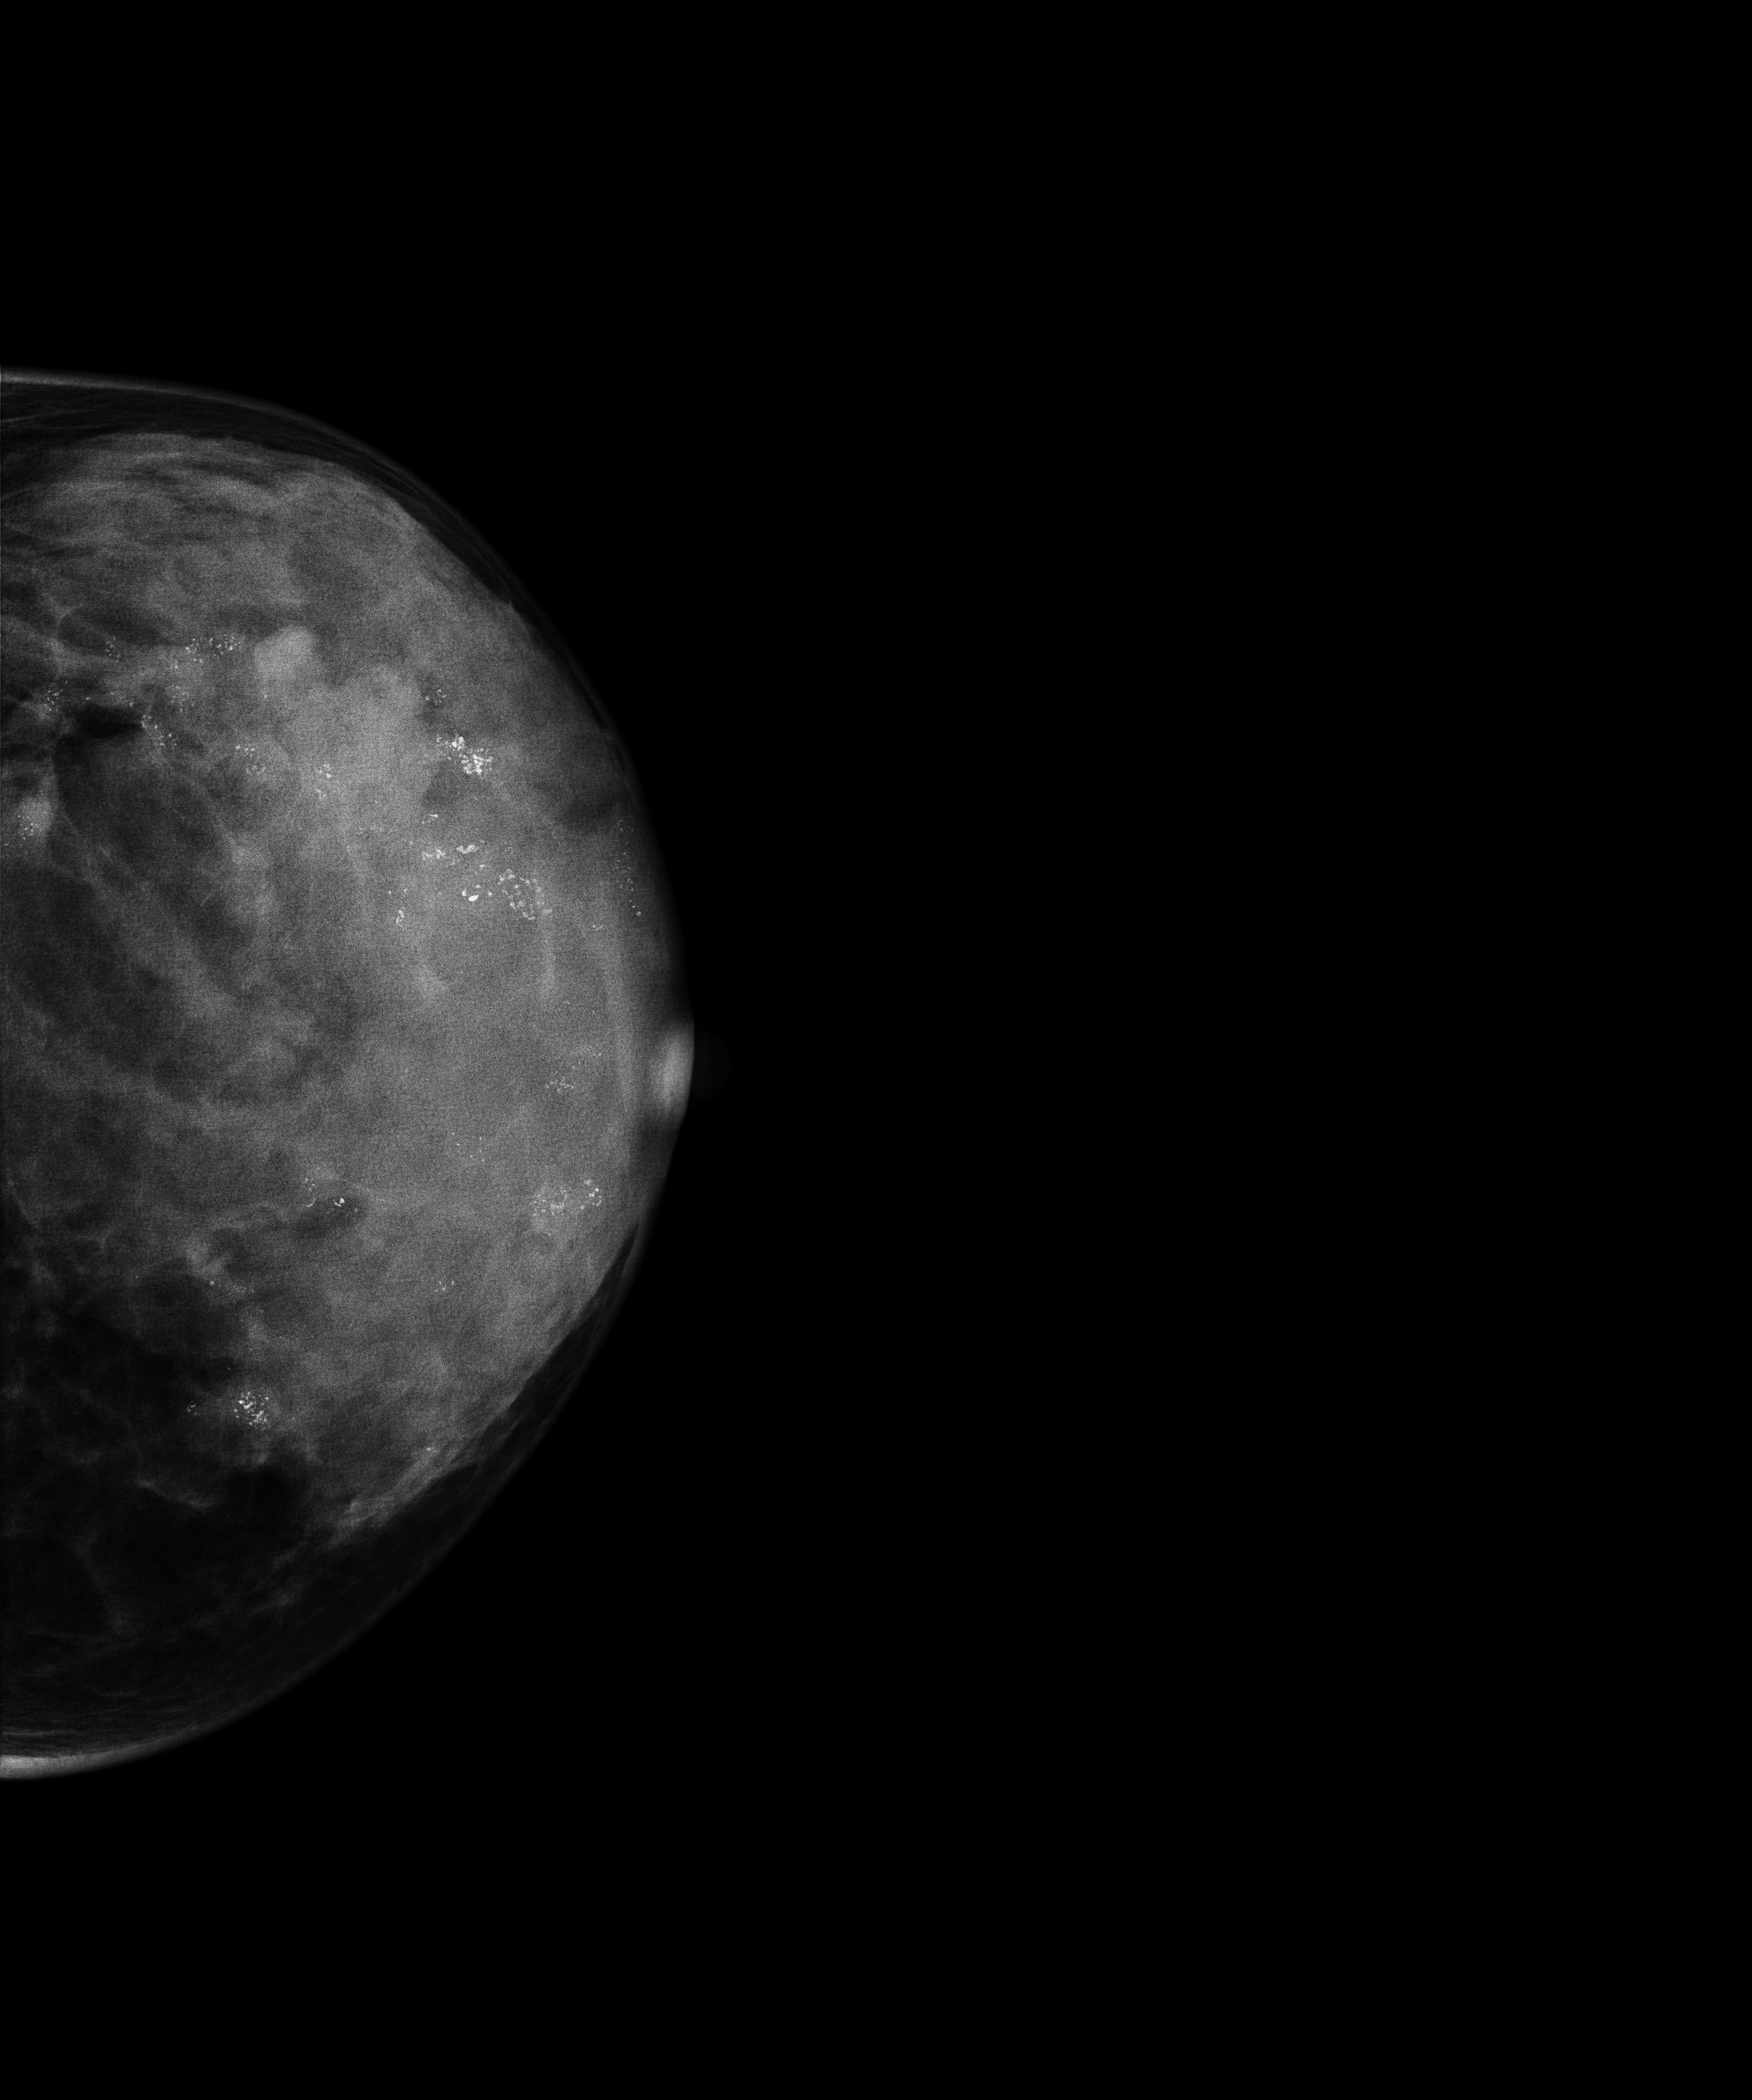
Left-breast mammogram, cranio-caudal. 30 y/o patient.
This breast has a mass and calcifications, biopsy-proven malignant. Molecular subtype: luminal B.